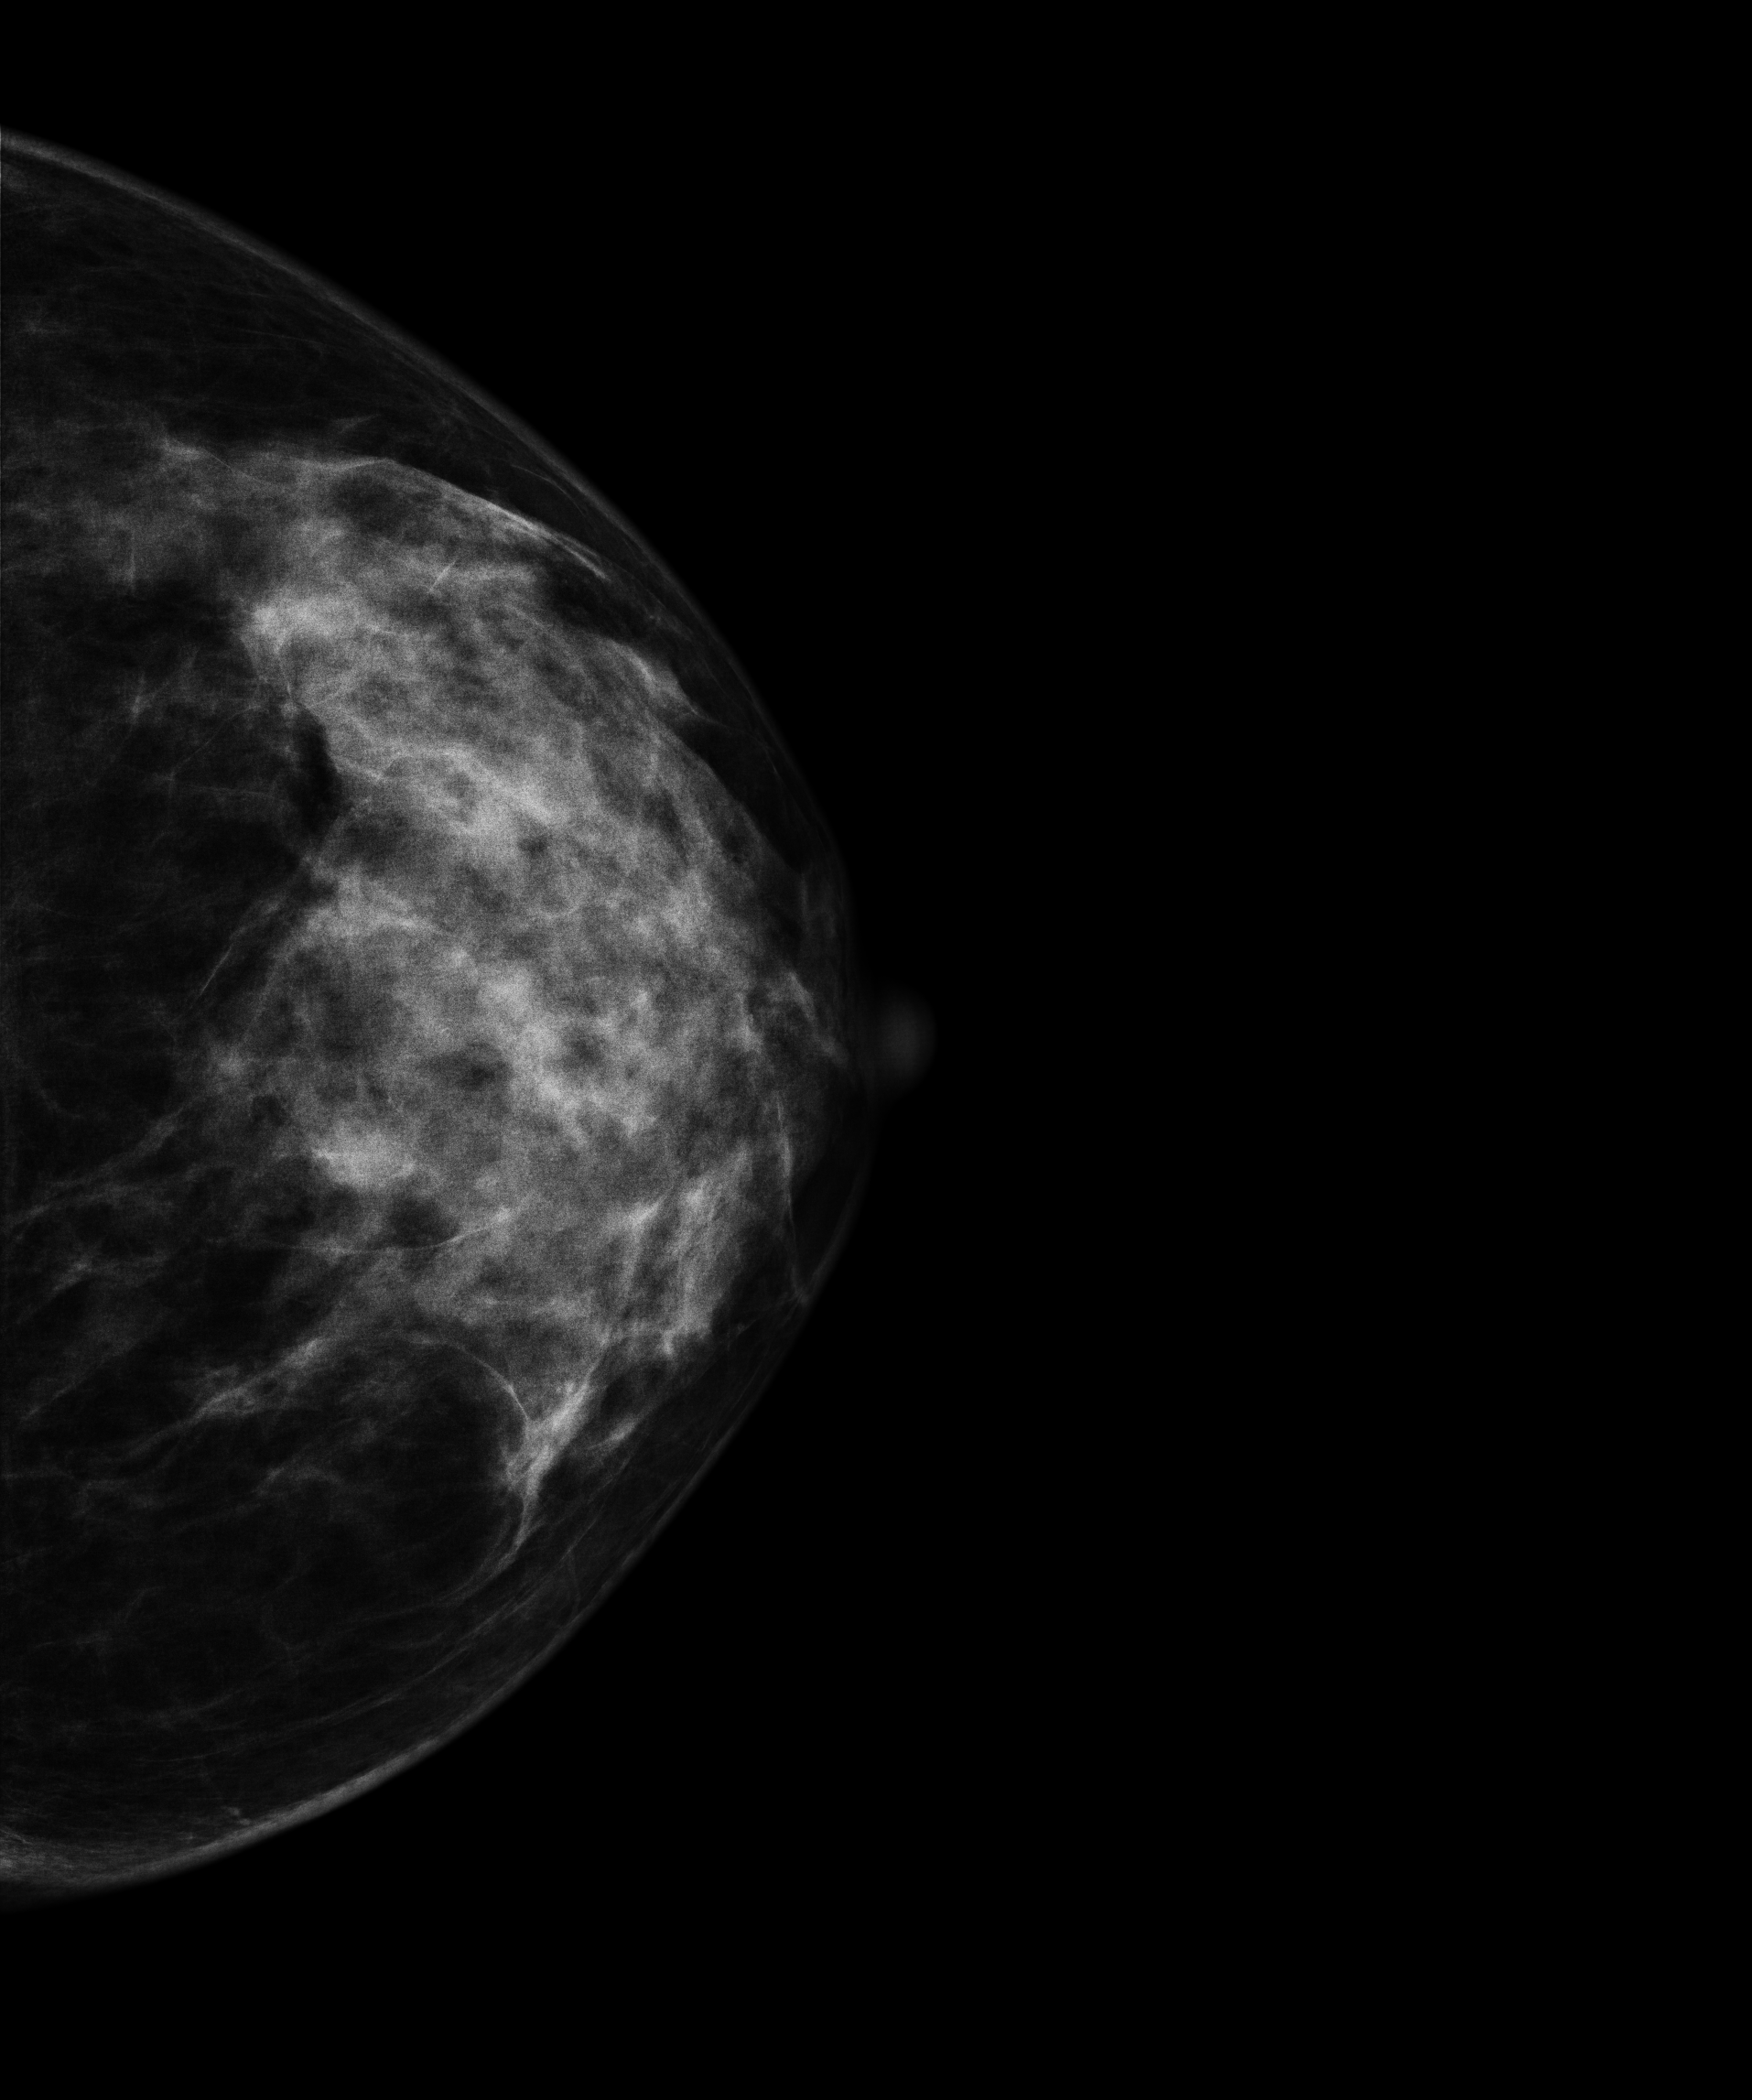
Digital mammography. Left breast, cranio-caudal projection. Patient age 41.
Contralateral breast — no documented abnormality on this side.